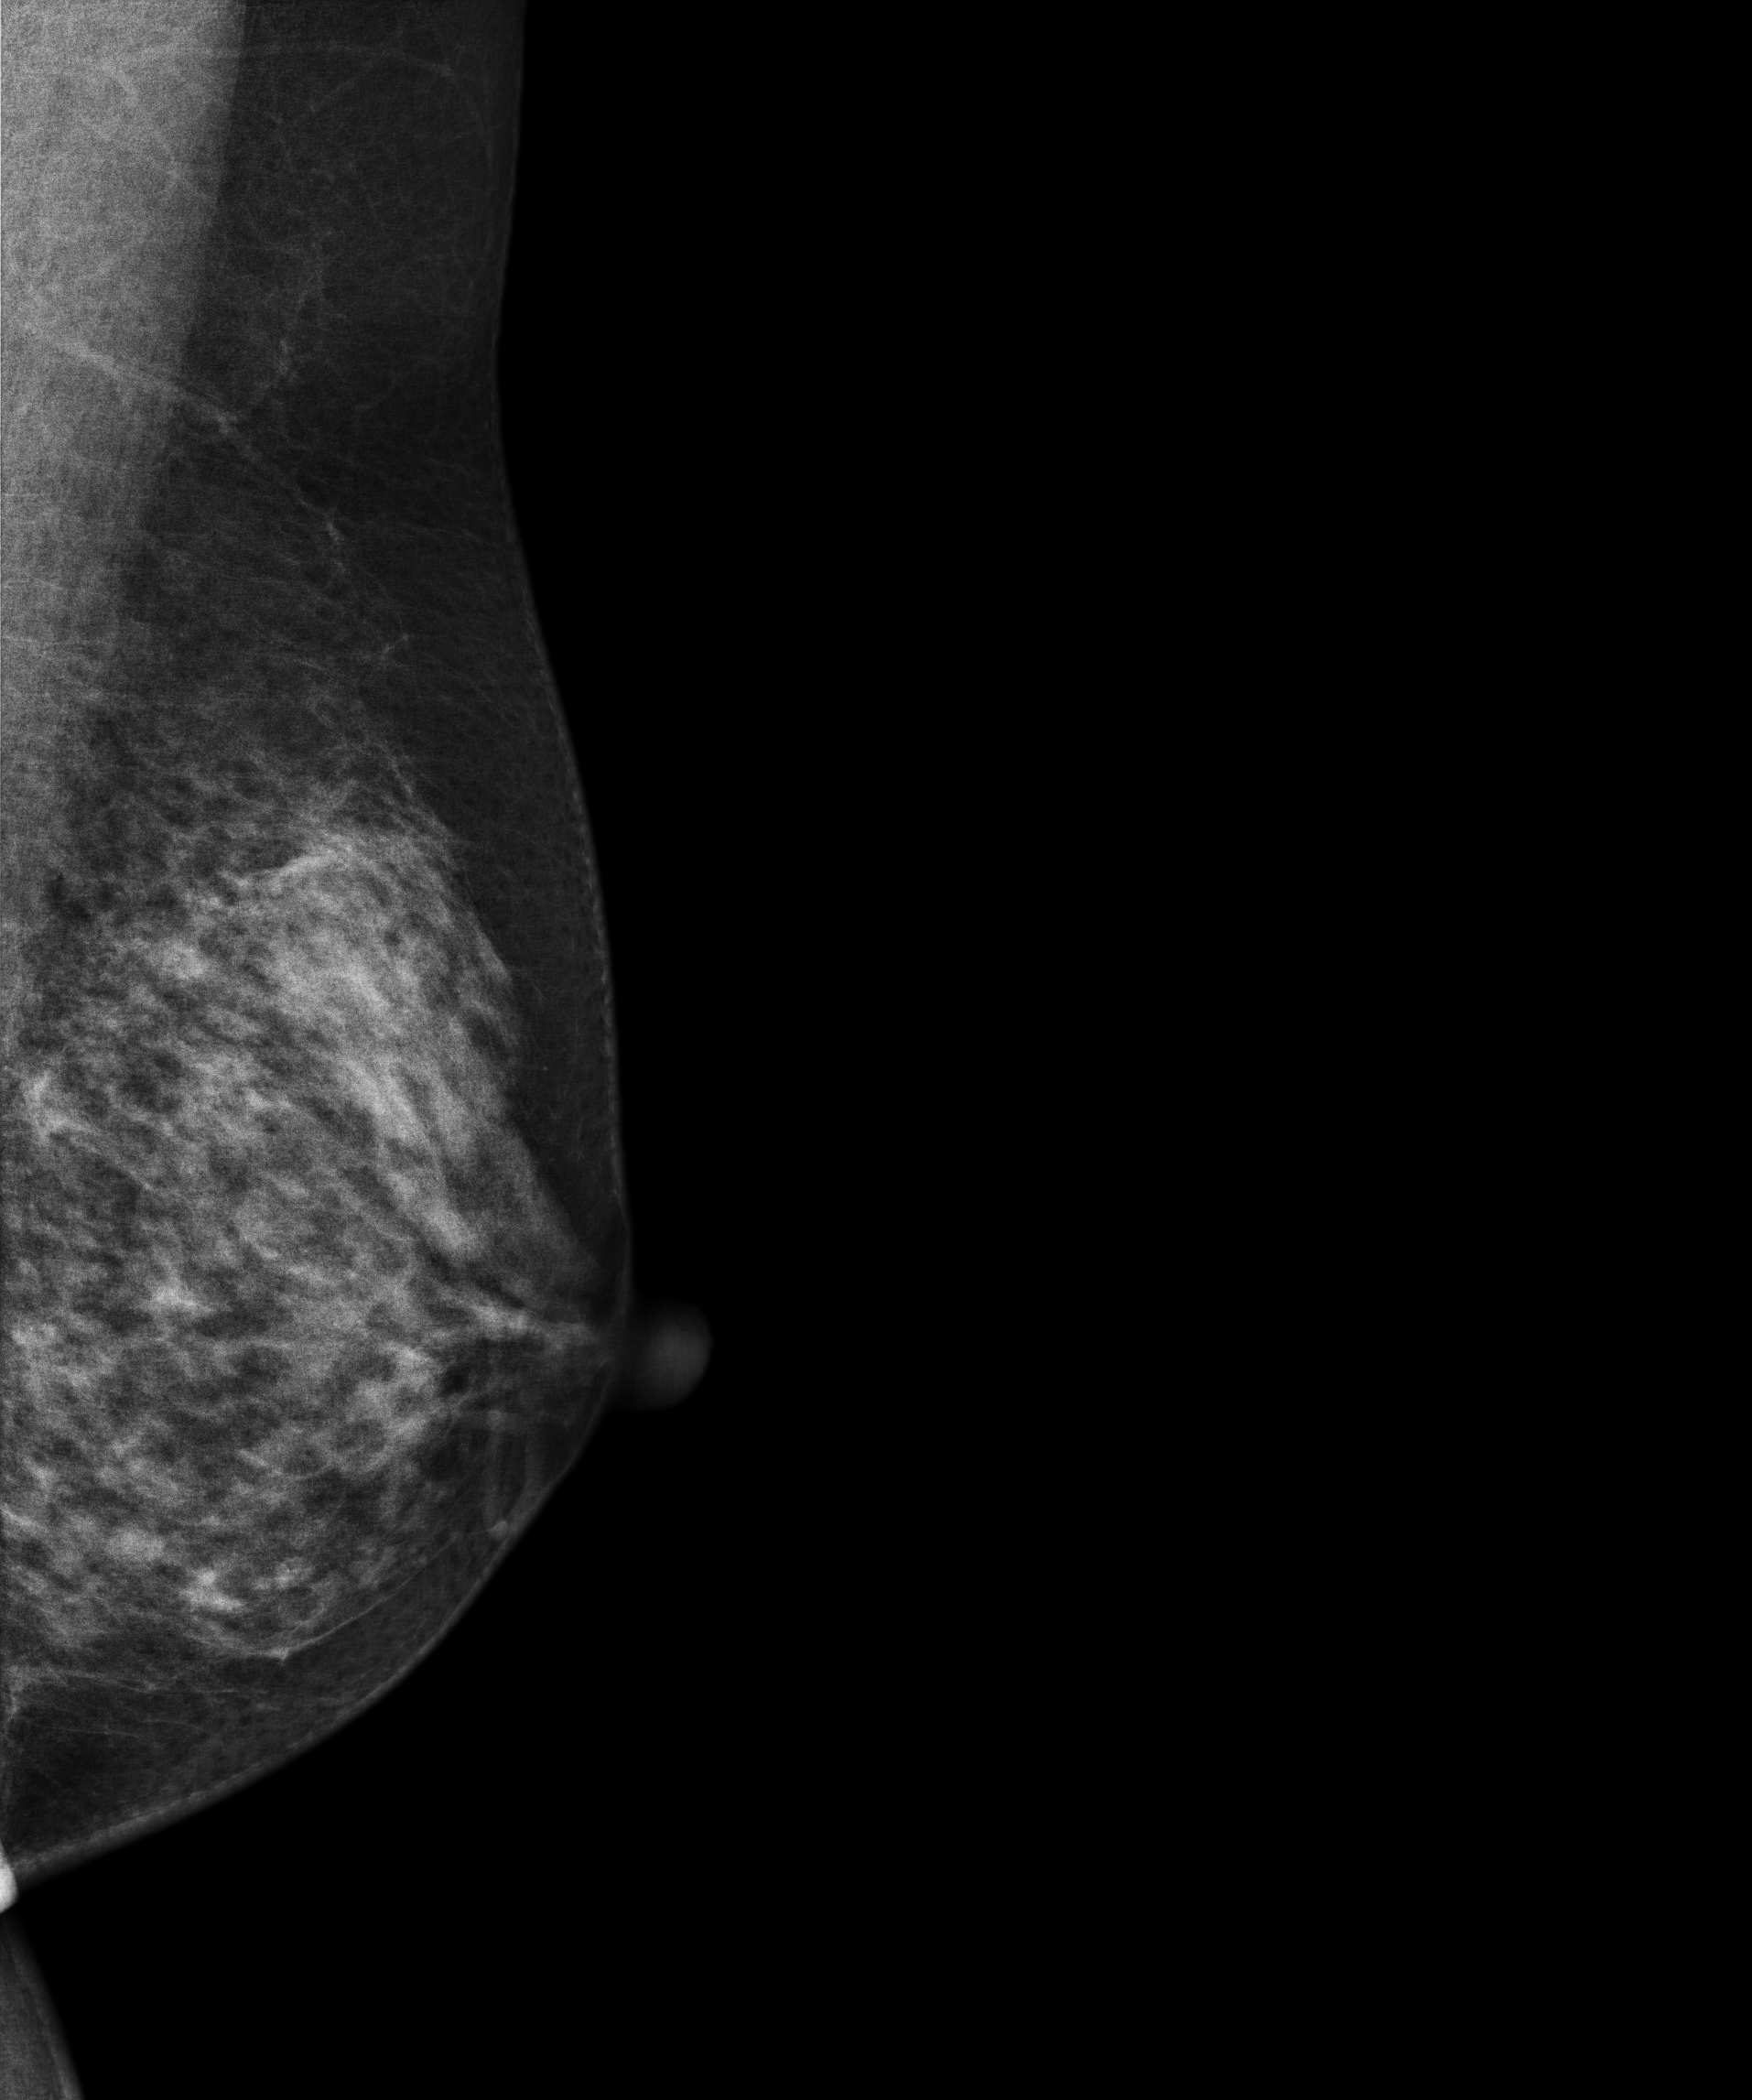
Left-breast mammogram, MLO. 56-year-old patient.
Contralateral breast — no documented abnormality on this side.